Mammogram — left MLO. Patient age 49.
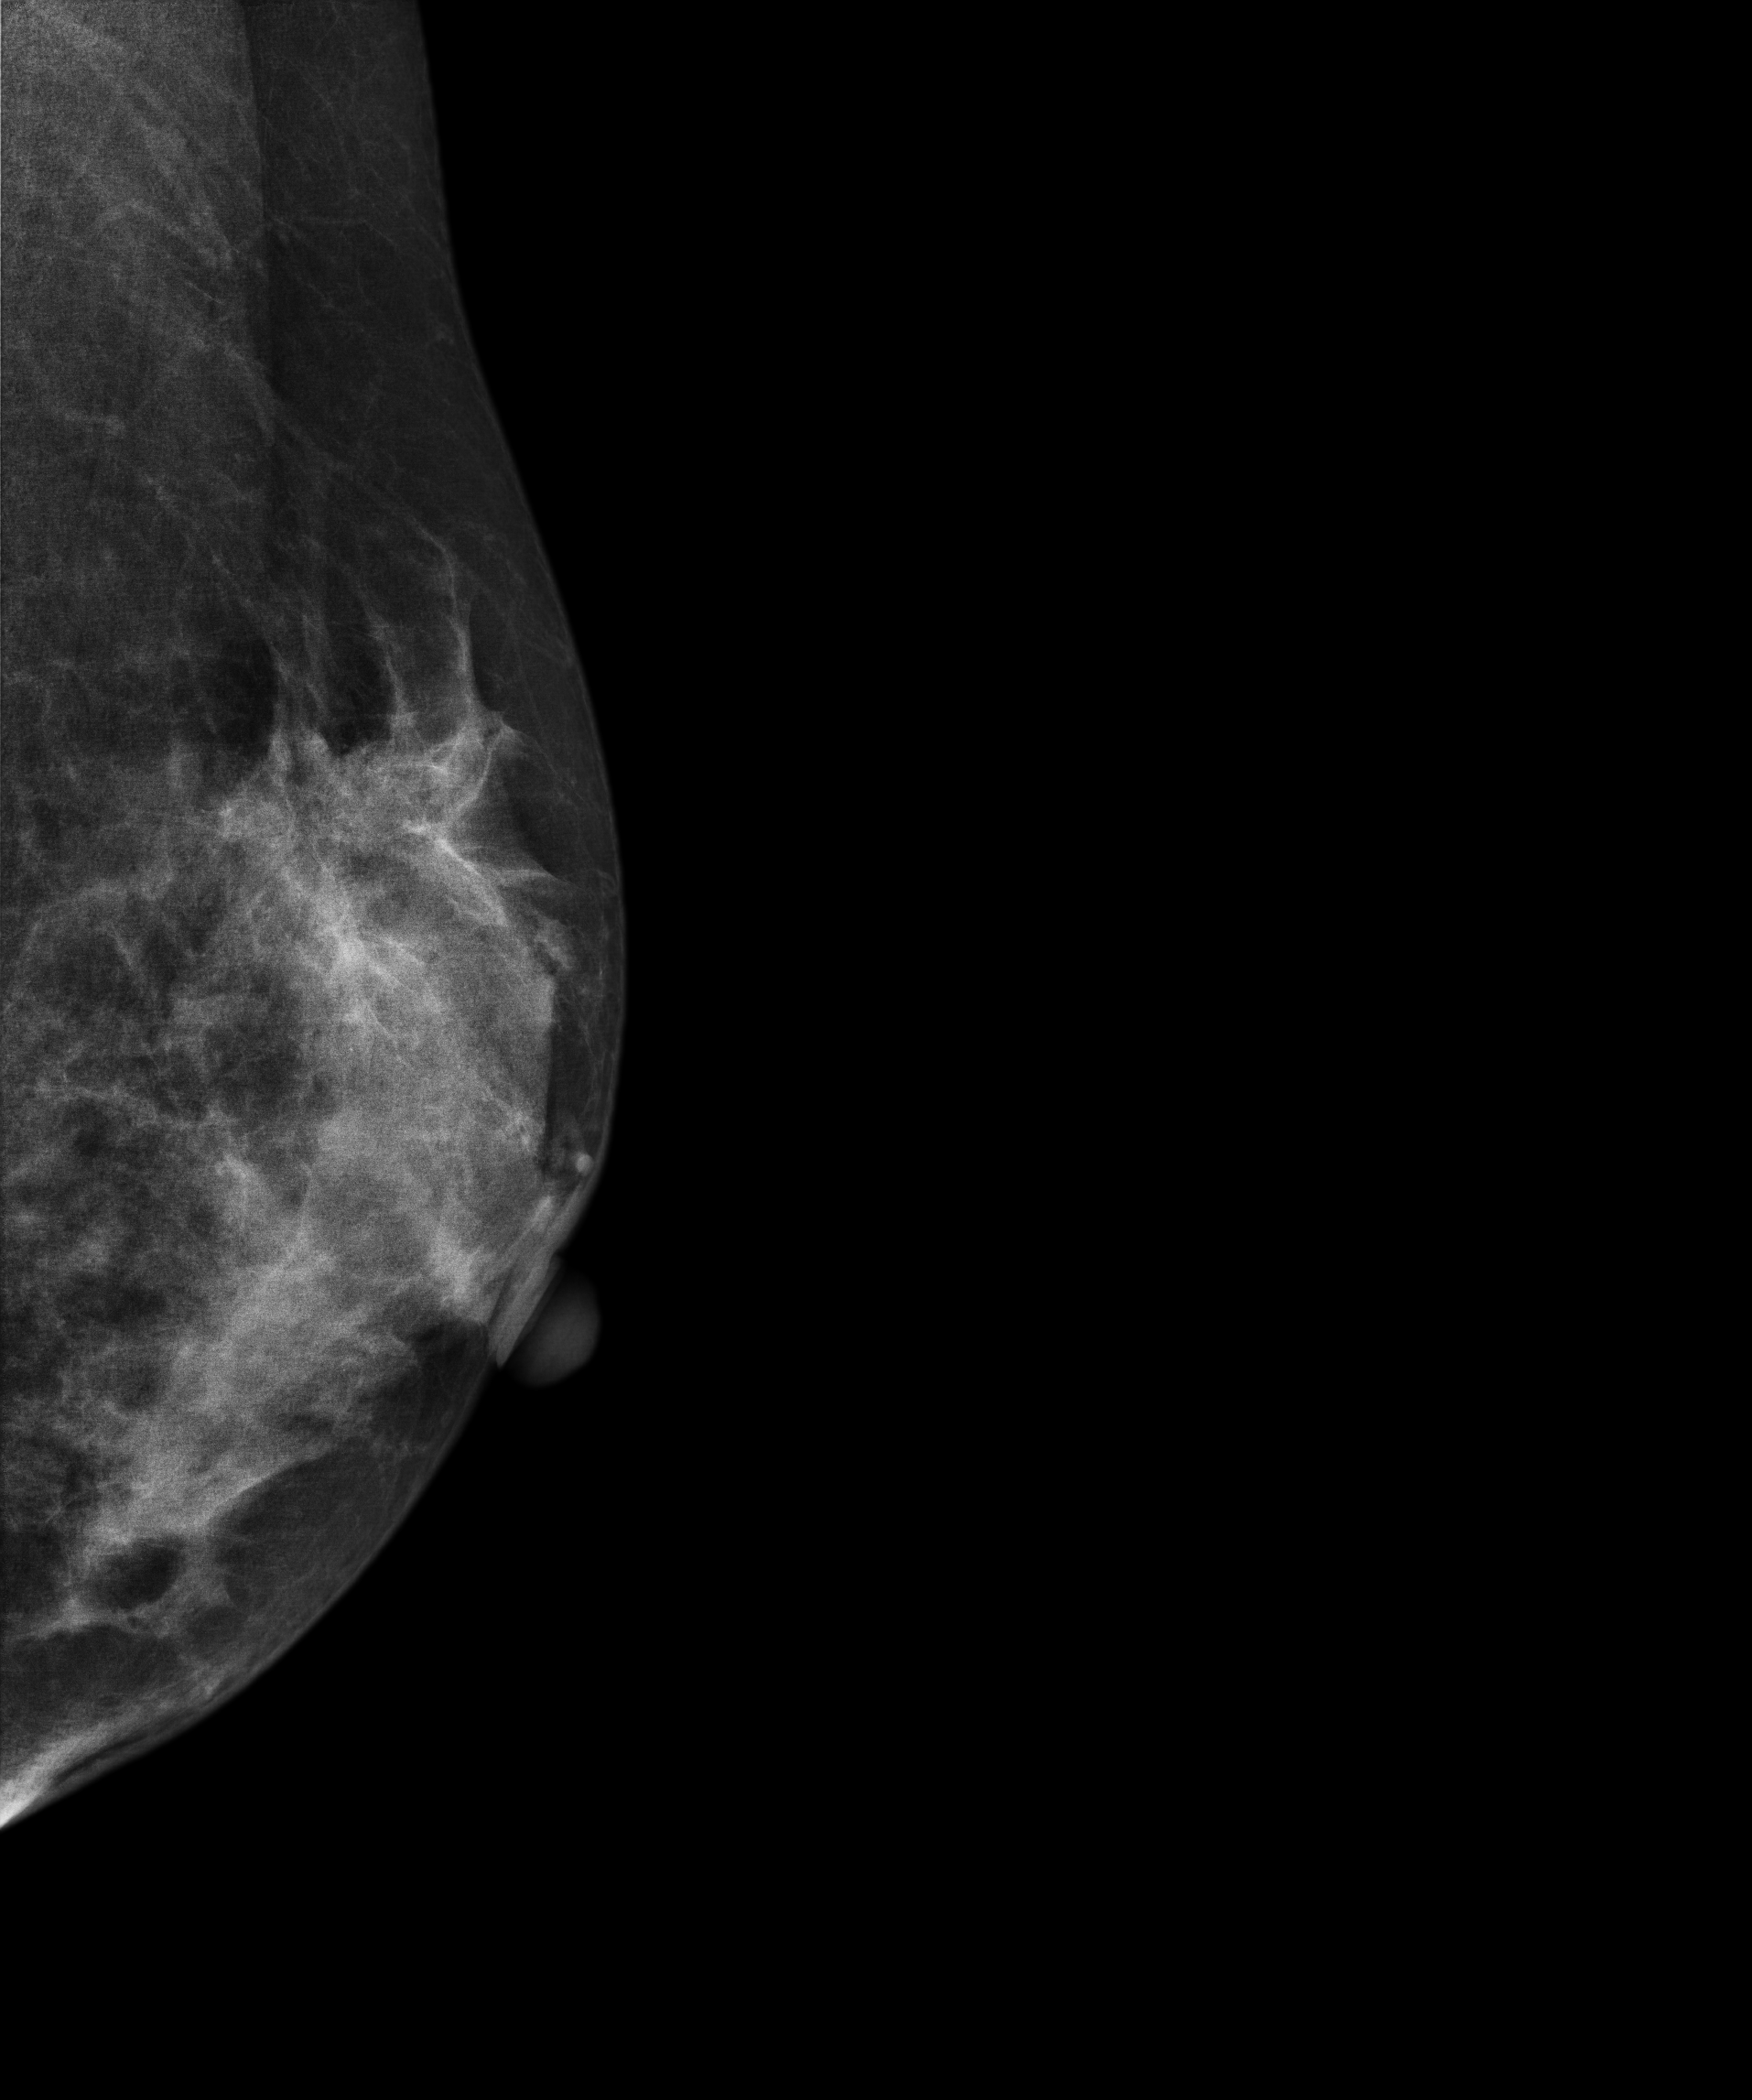
This breast has a mass, histologically confirmed malignant. Molecular subtype: luminal B.